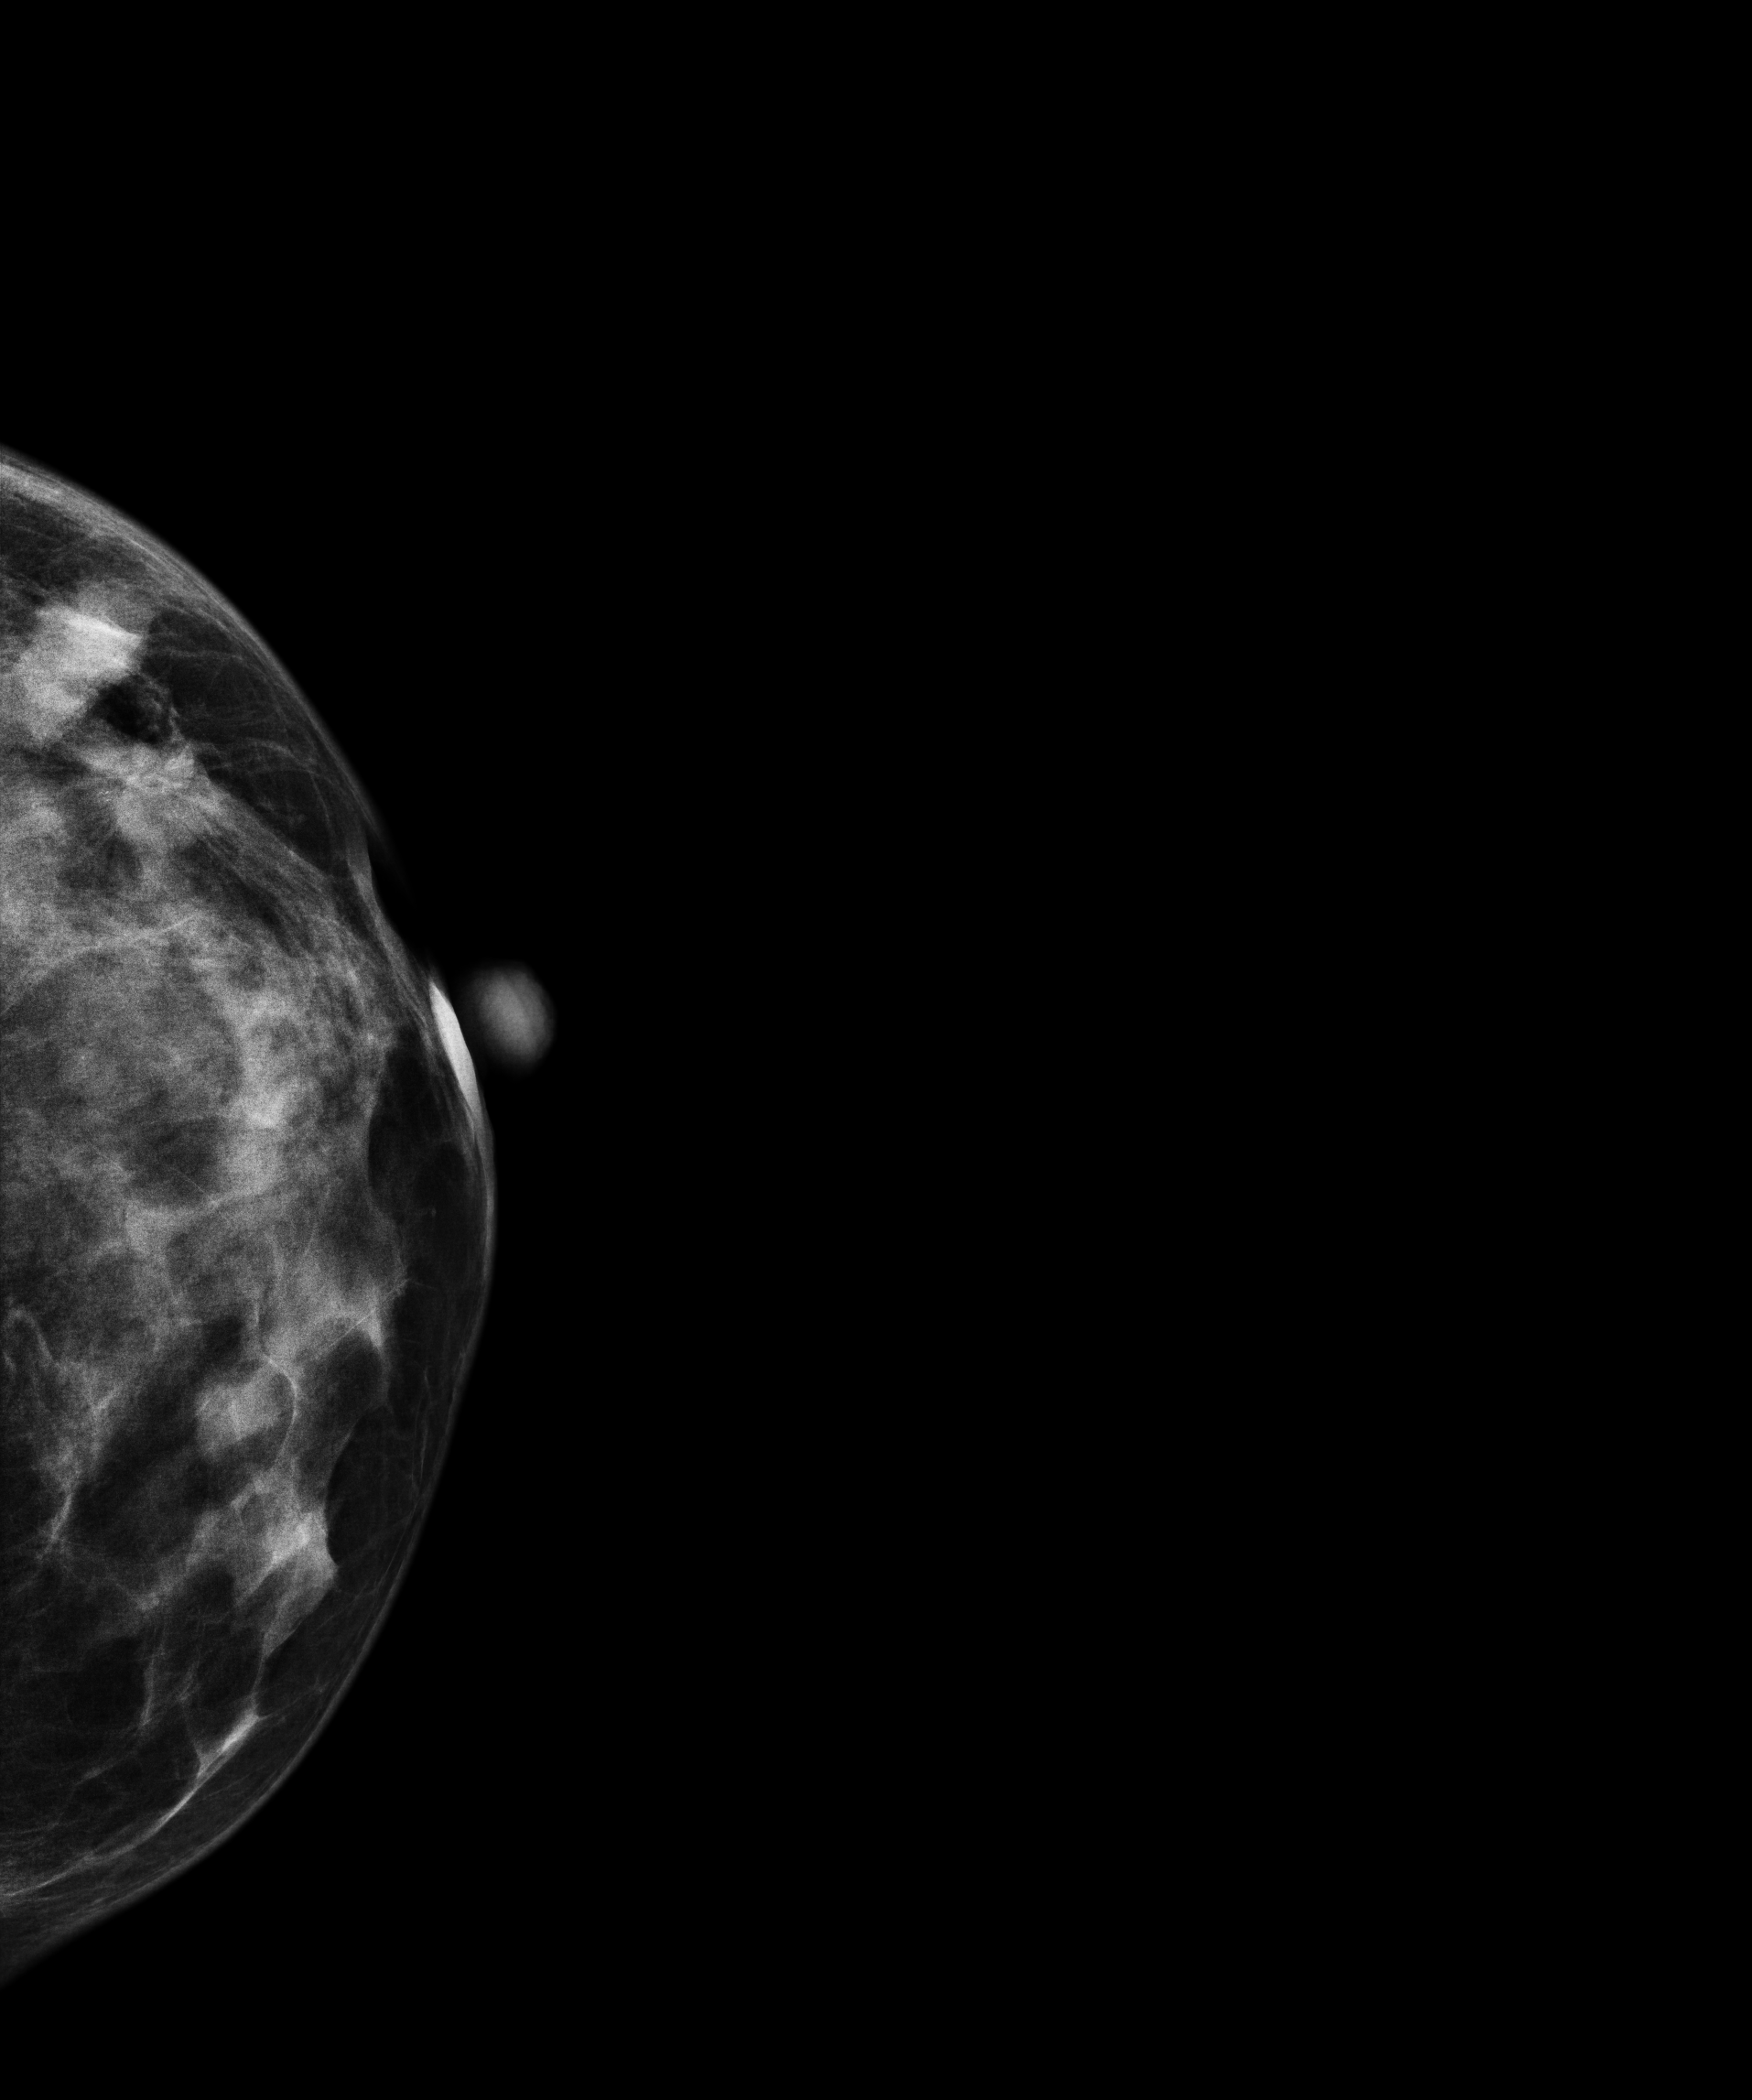
Left-breast mammogram, CC. 45 y/o patient.
This breast has a mass, biopsy-proven malignant.